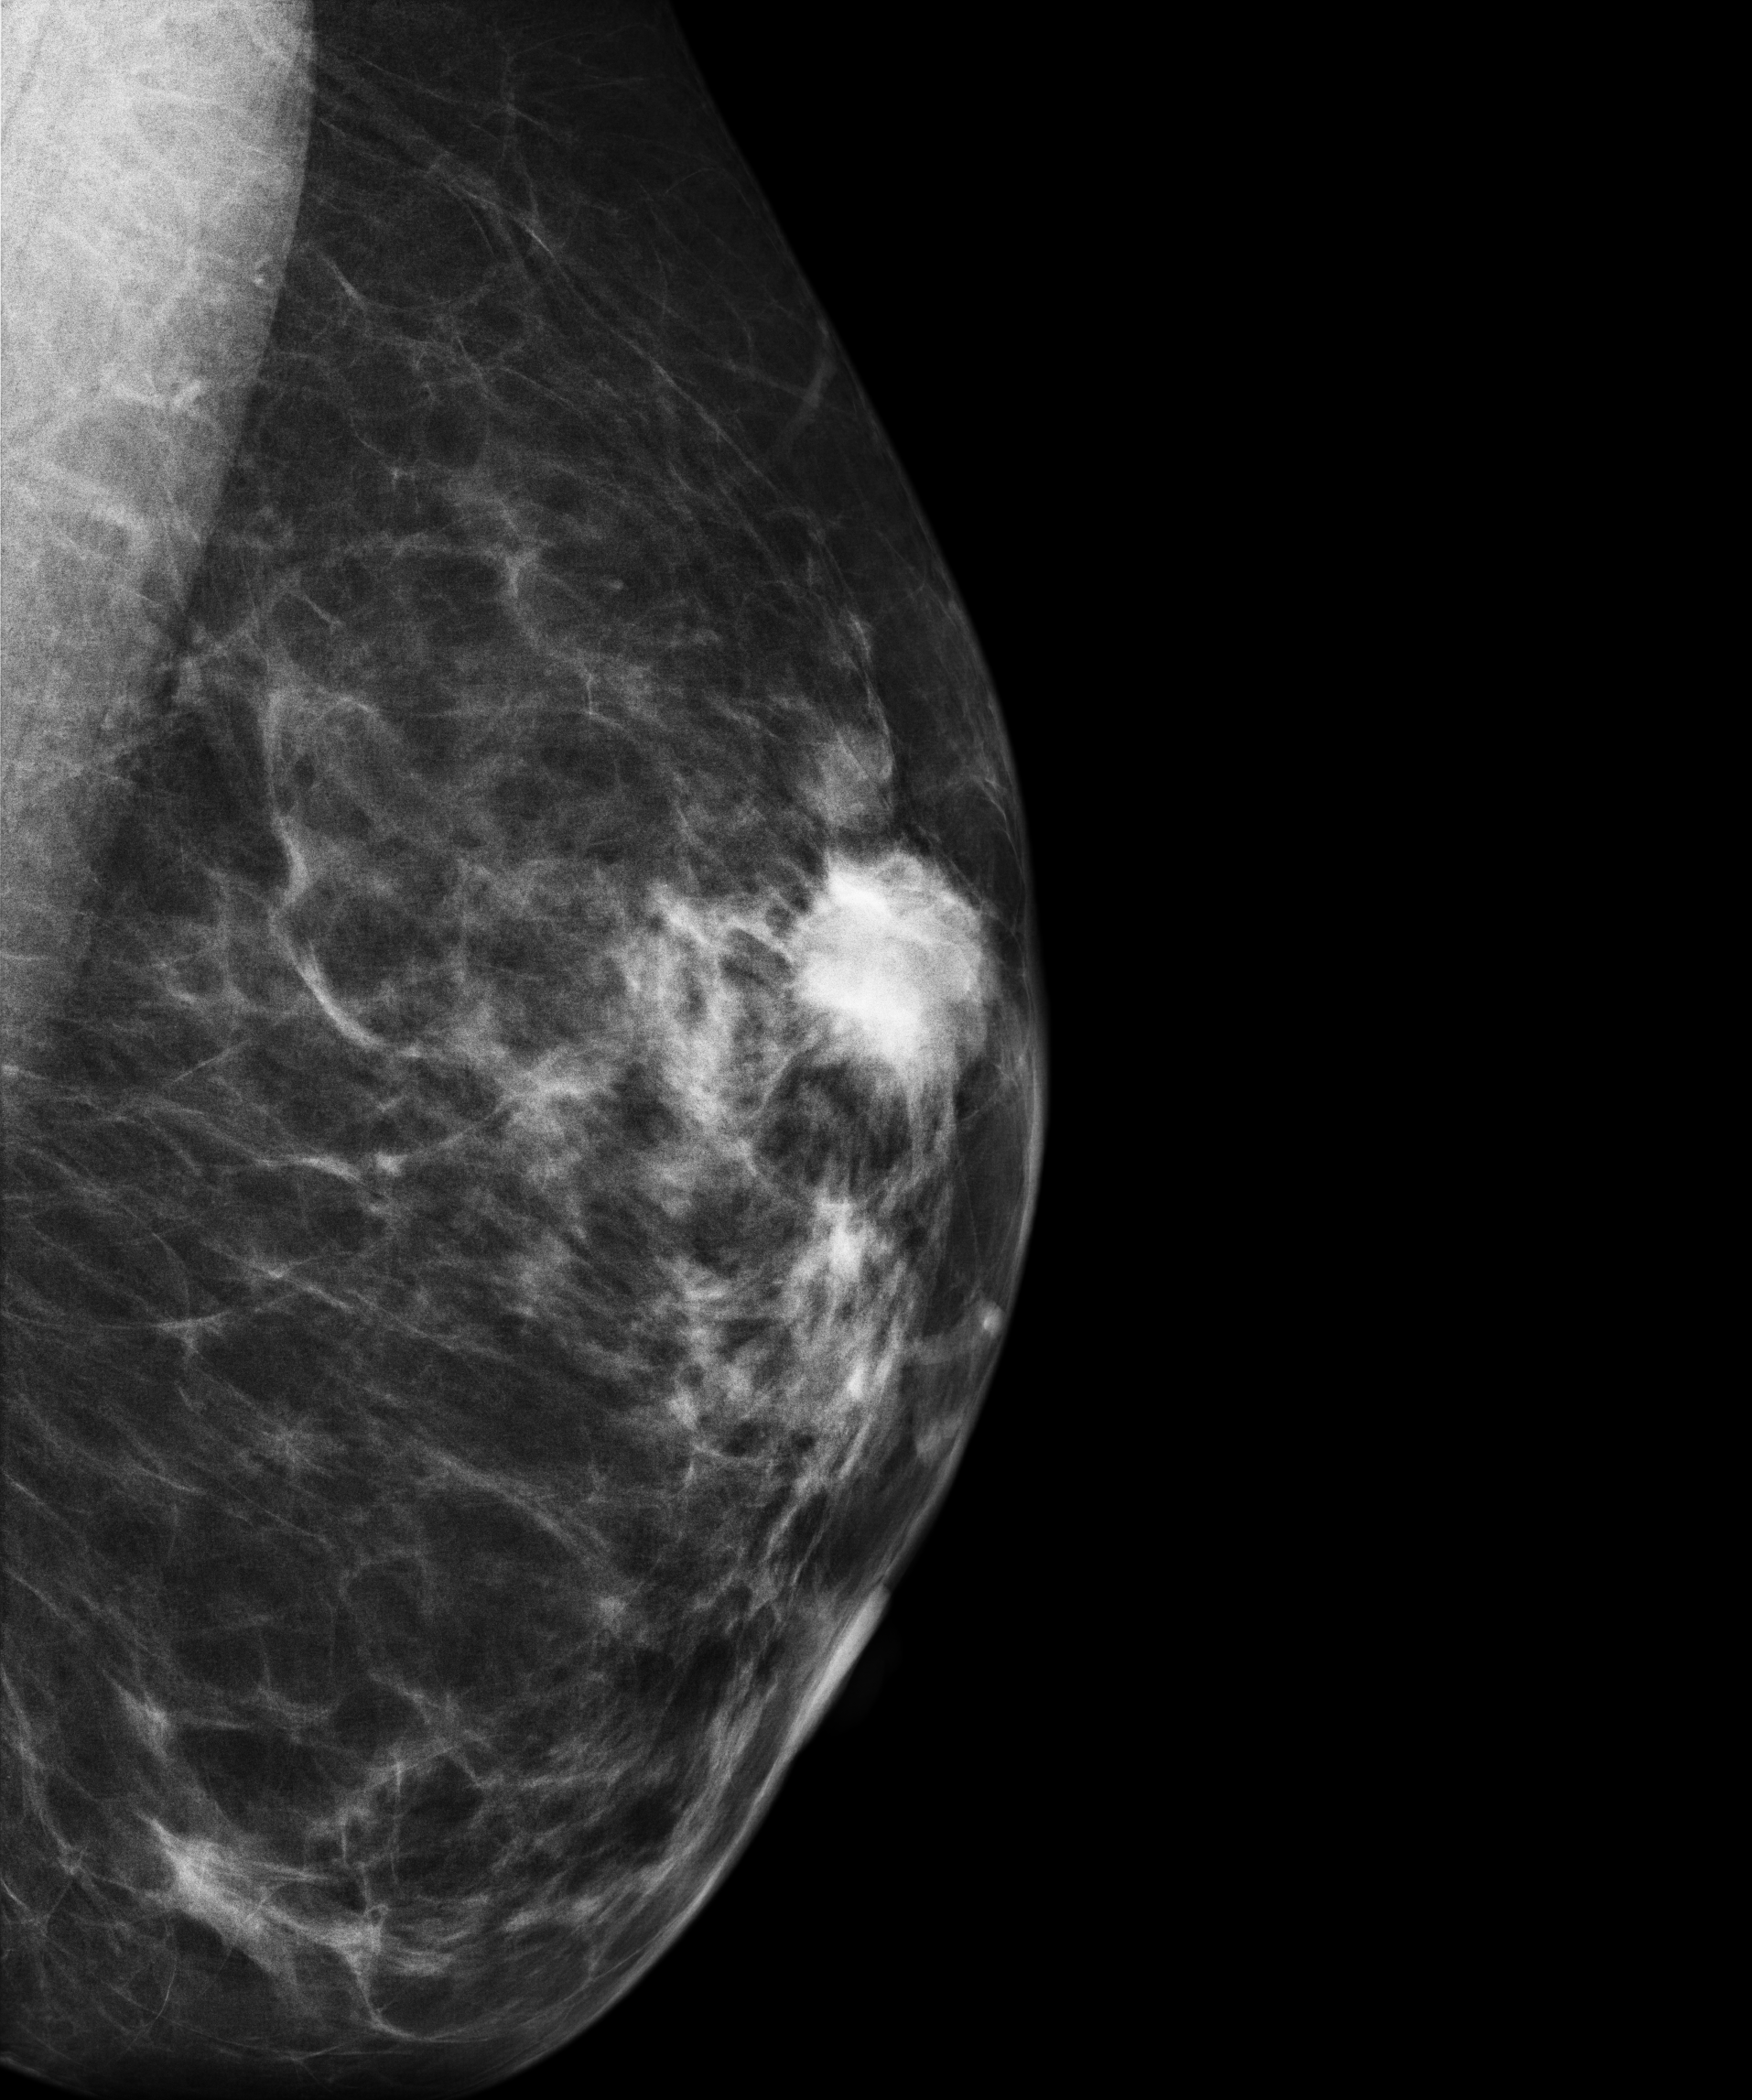
Mammogram — left MLO. 42-year-old patient.
This breast has a mass, biopsy-proven malignant.